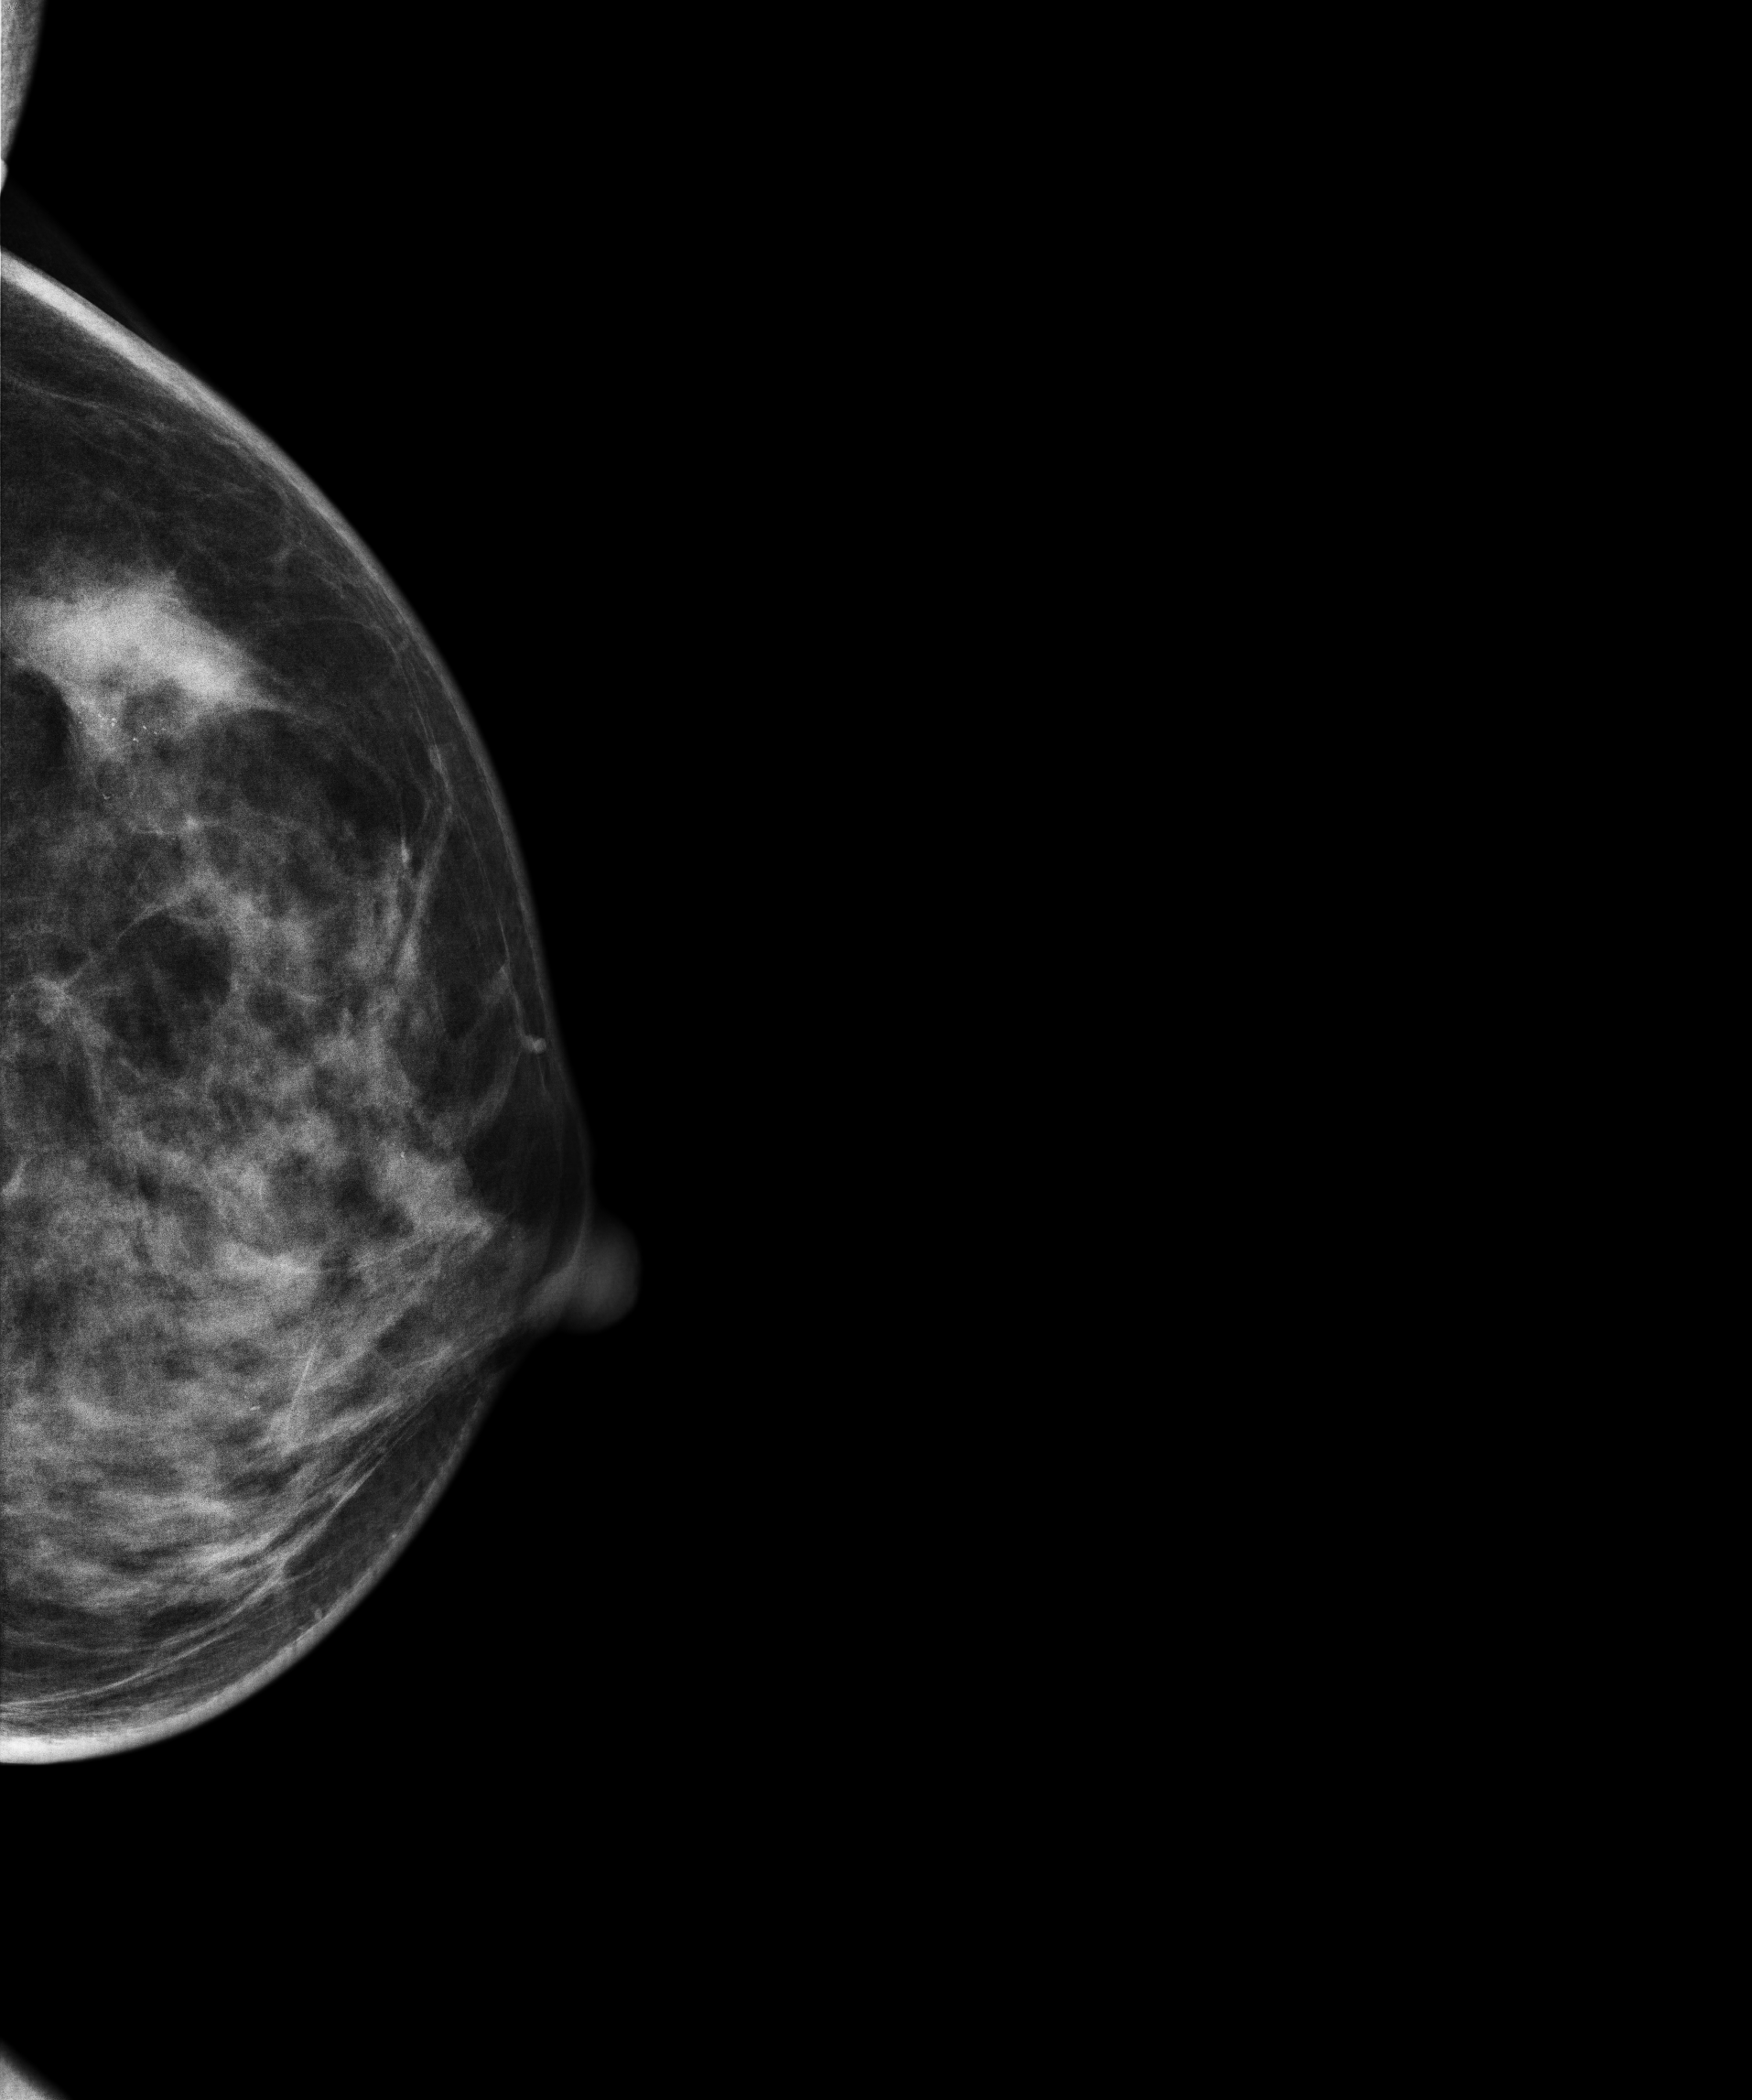
Left-breast mammogram, cranio-caudal. 43-year-old patient.
This breast has calcifications, pathology-confirmed malignant. Molecular subtype: luminal B.